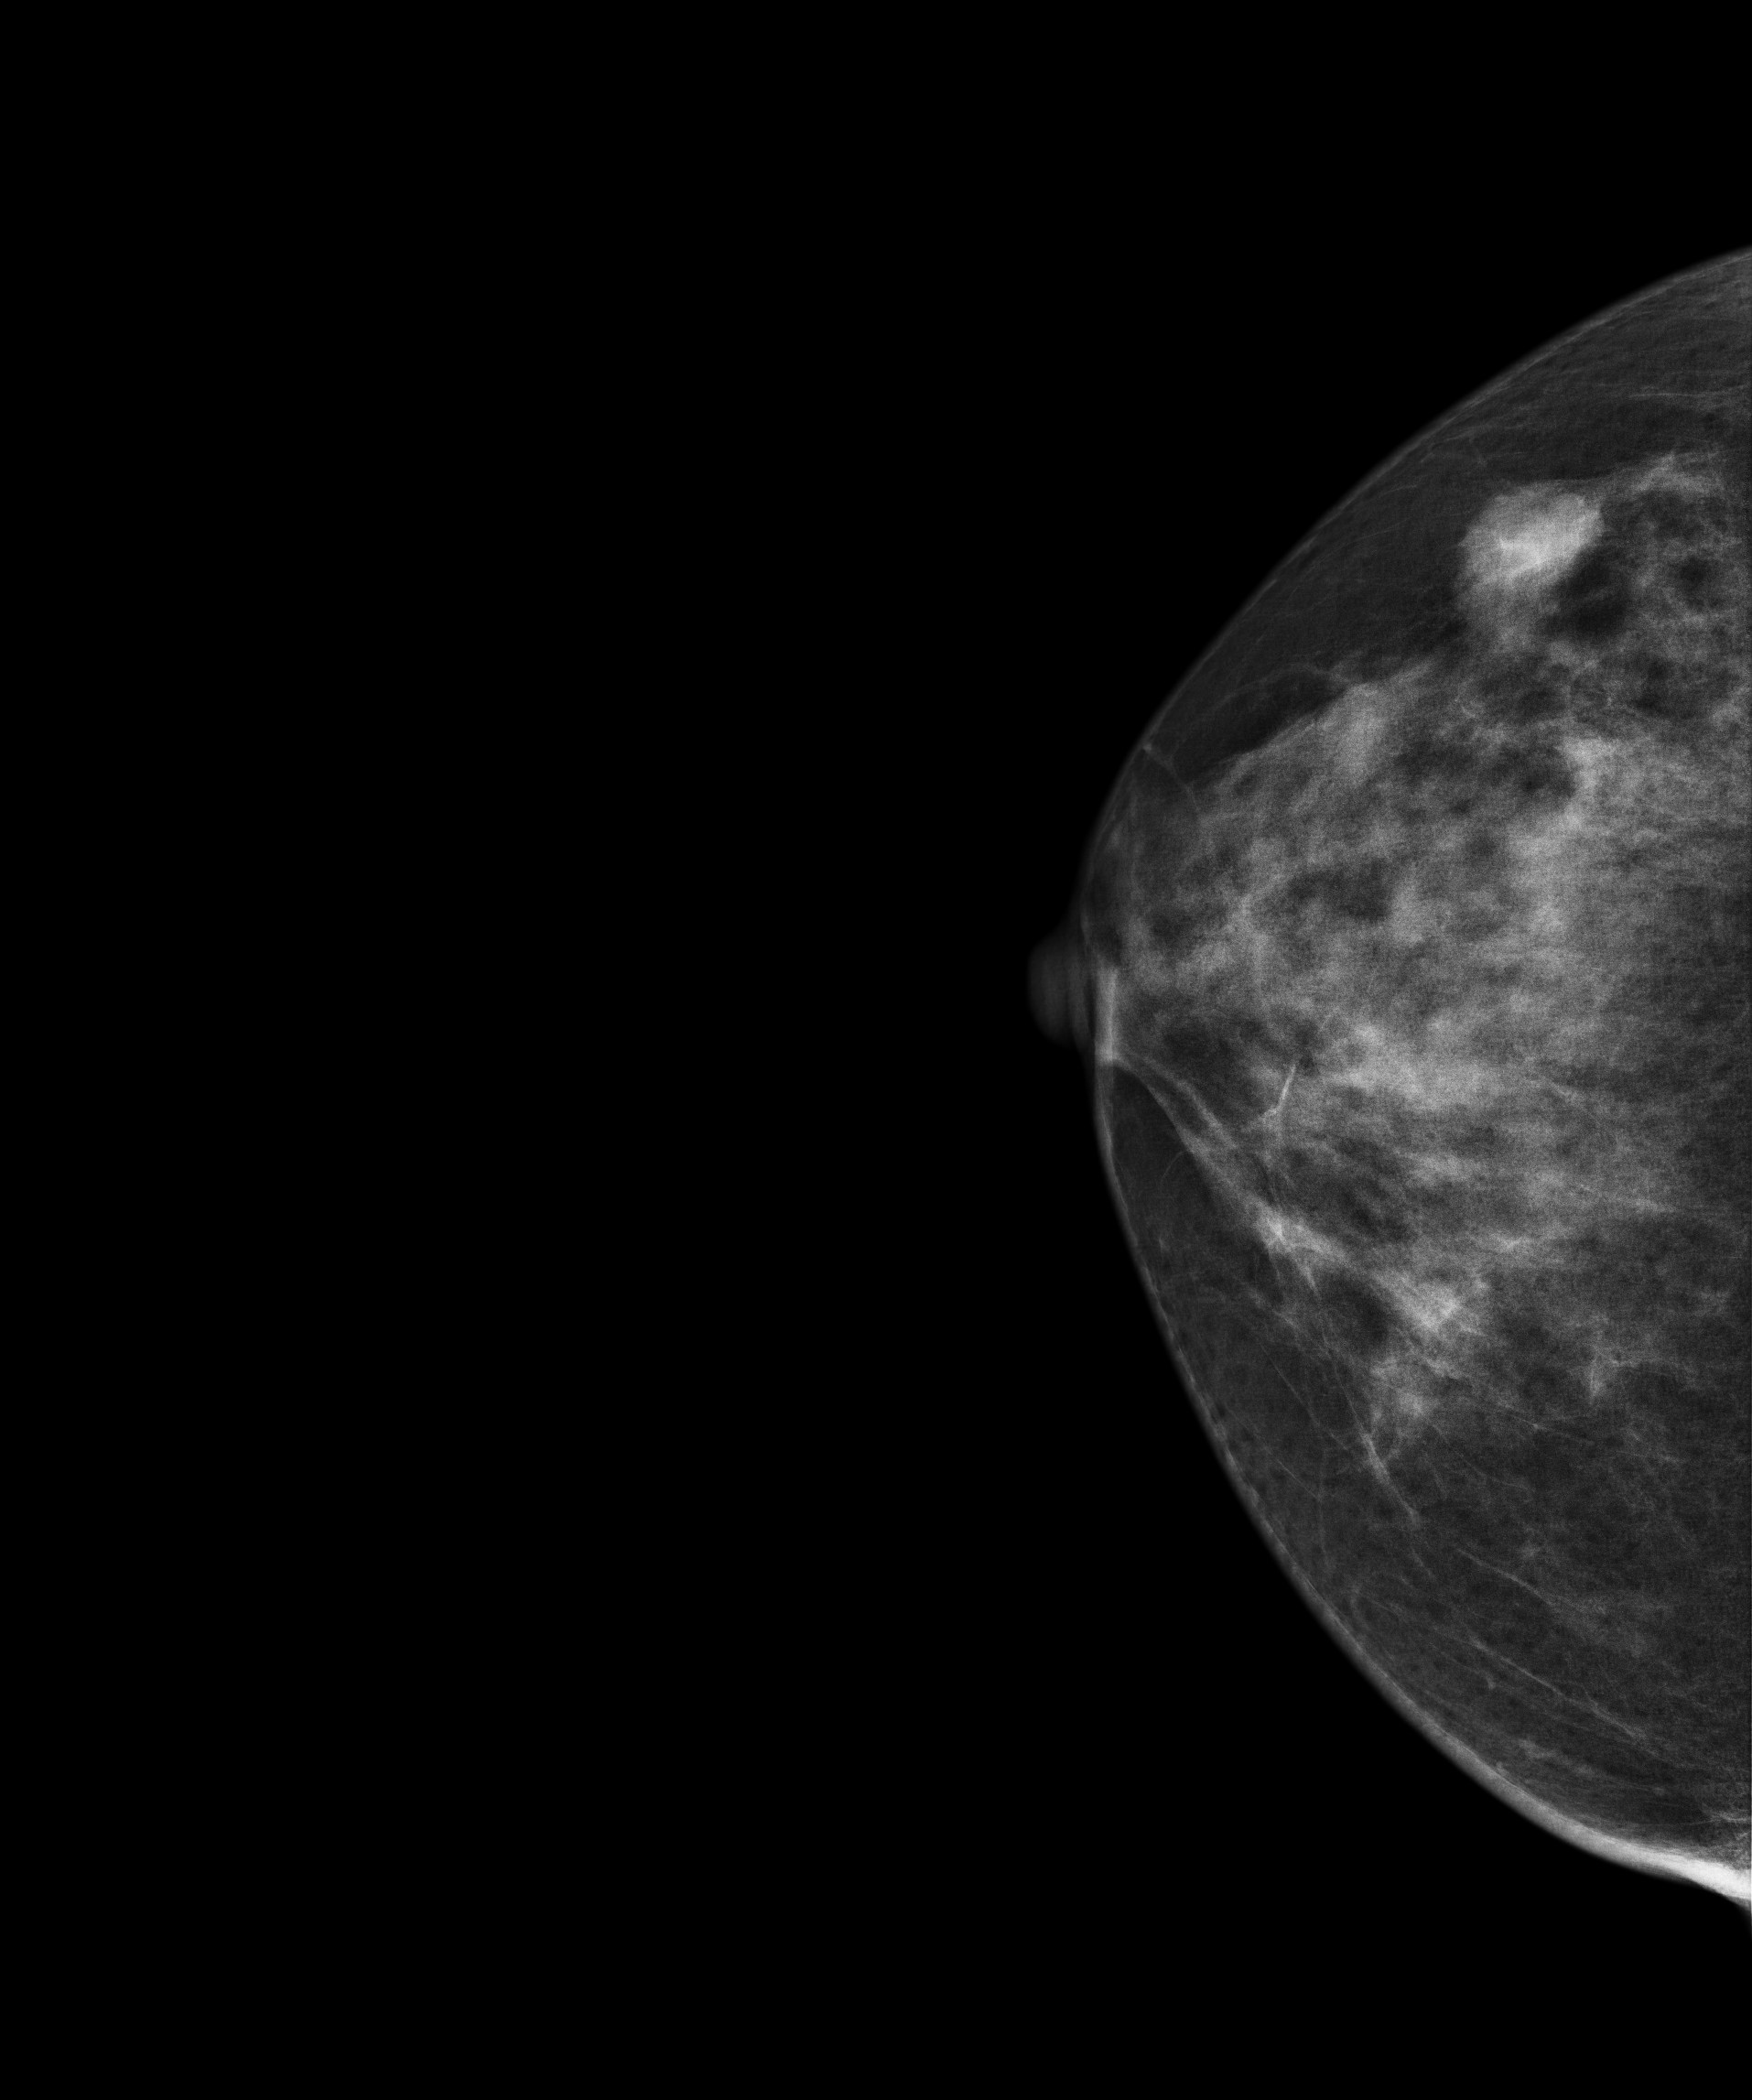
Cranio-caudal mammogram of the right breast. Patient age 60.
This breast has a mass, histologically confirmed benign.